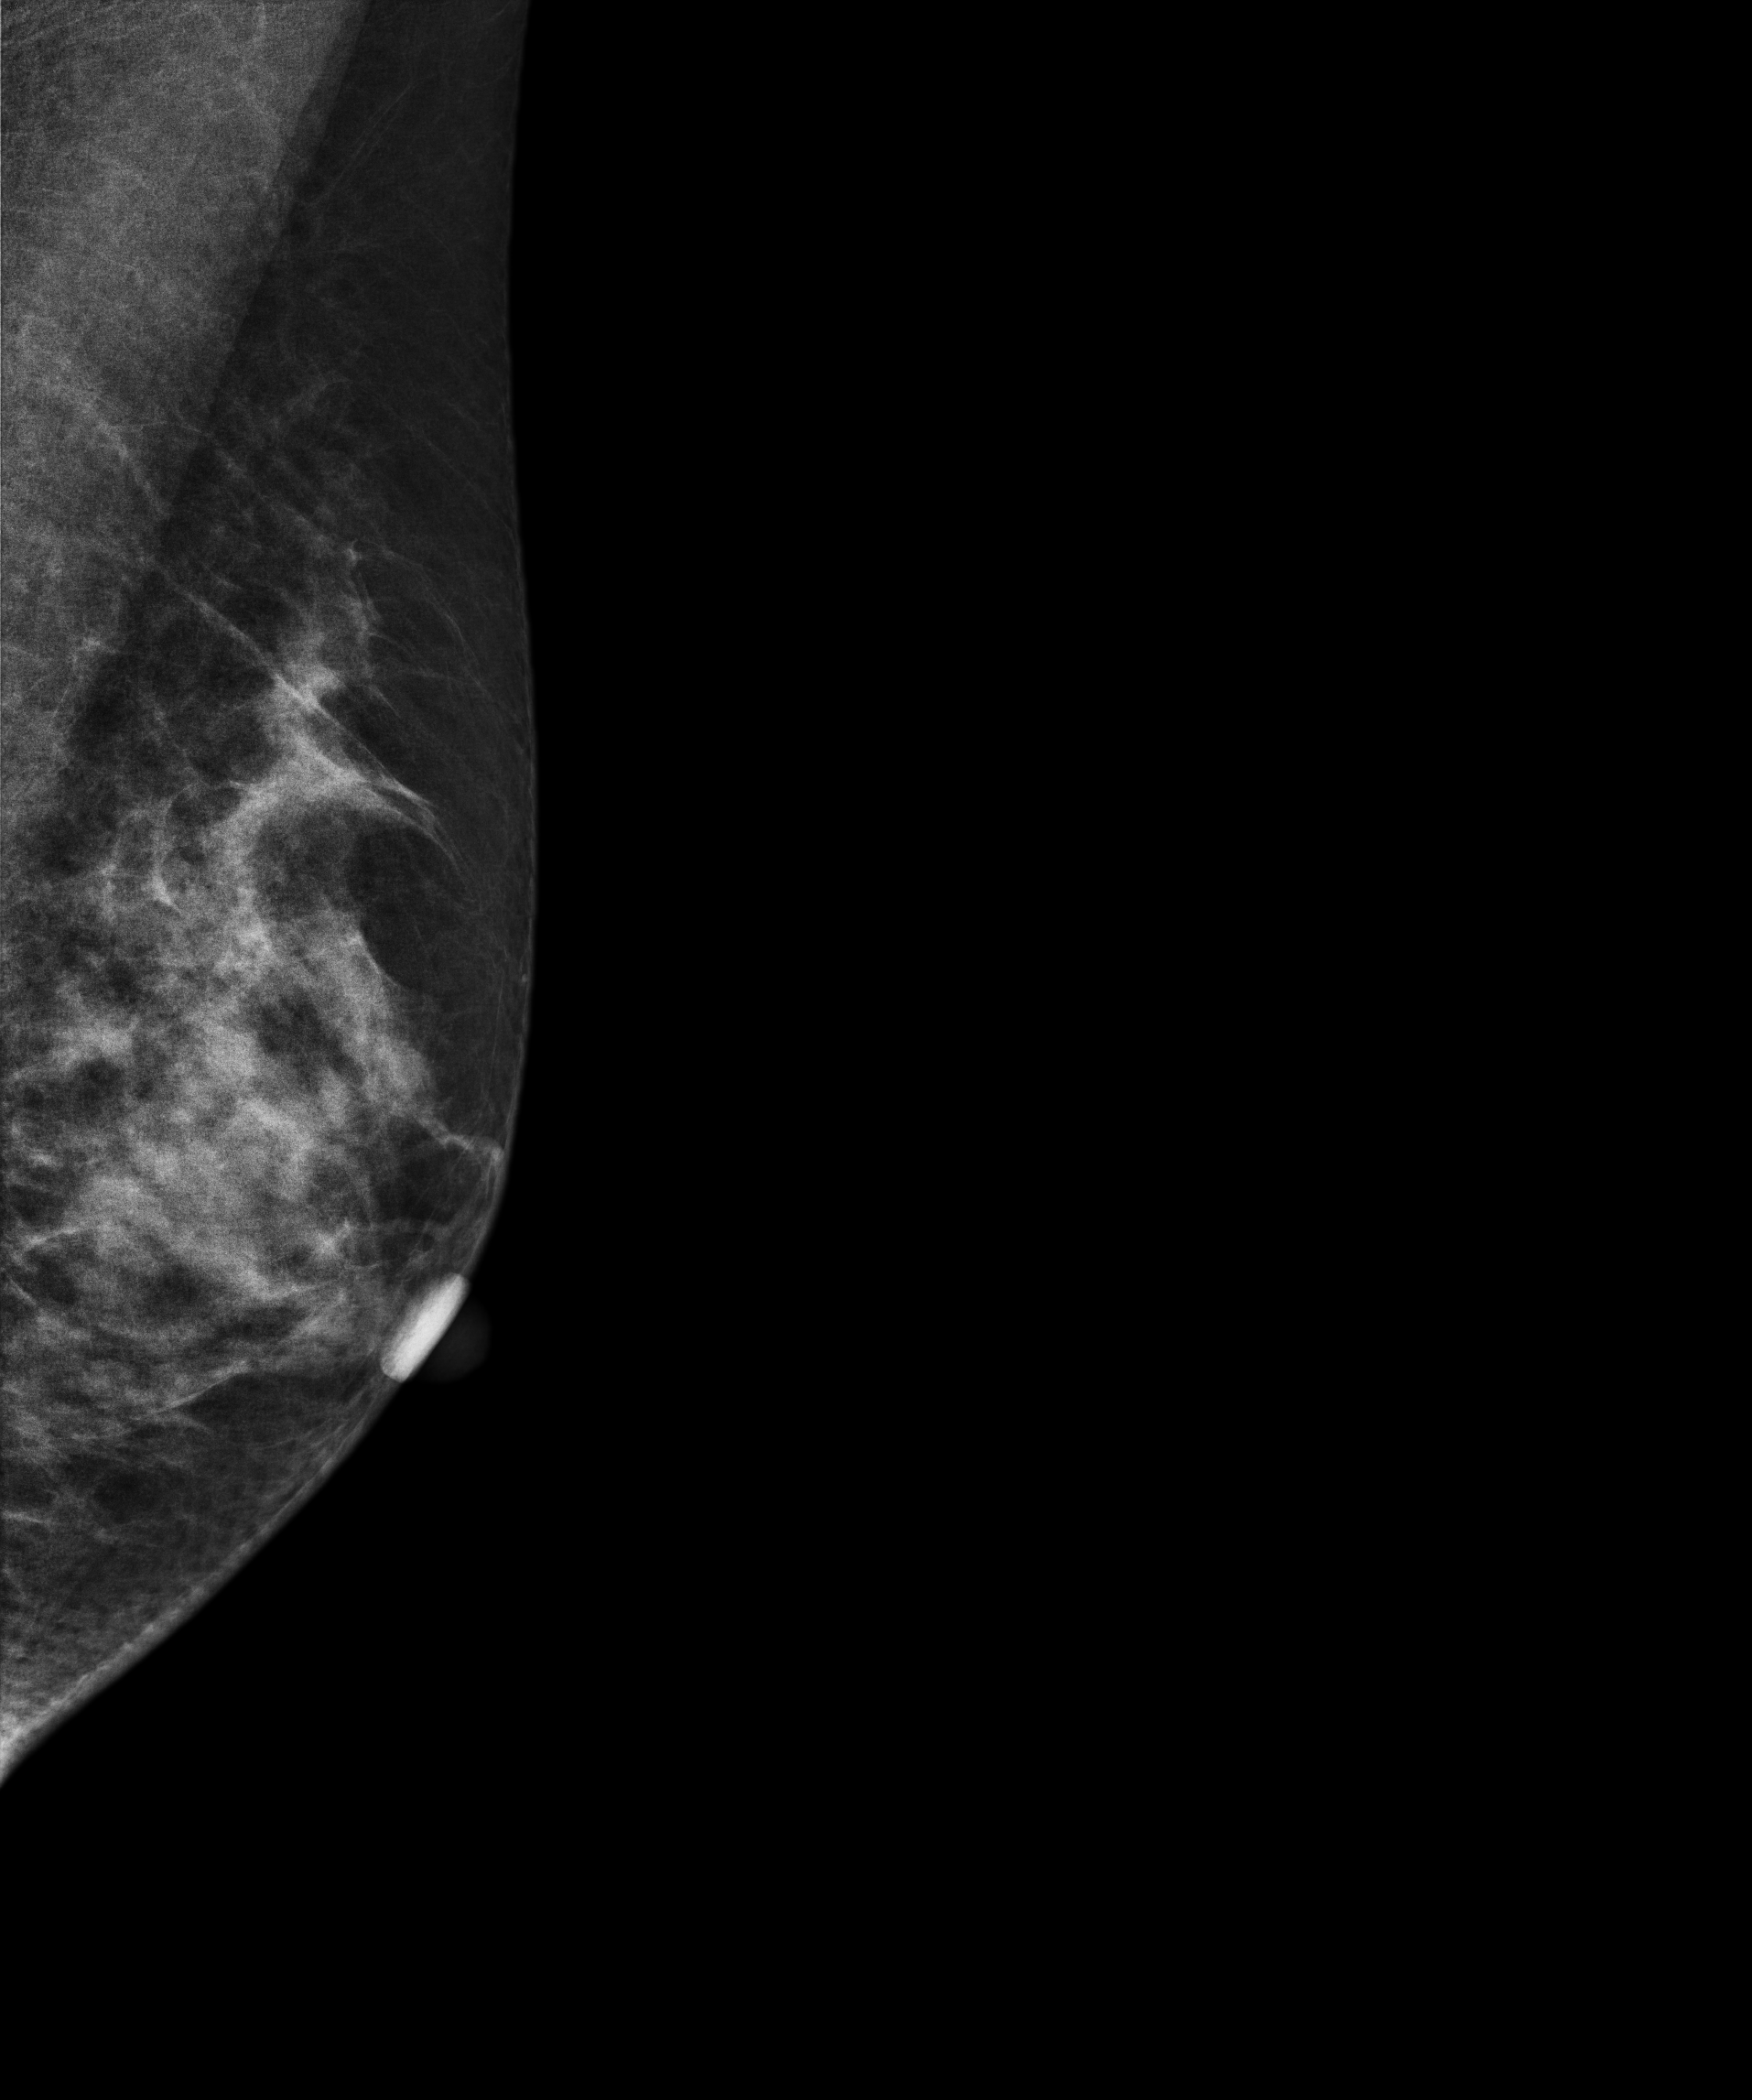
MLO mammogram of the left breast. 40 y/o patient.
Contralateral breast — no documented abnormality on this side.